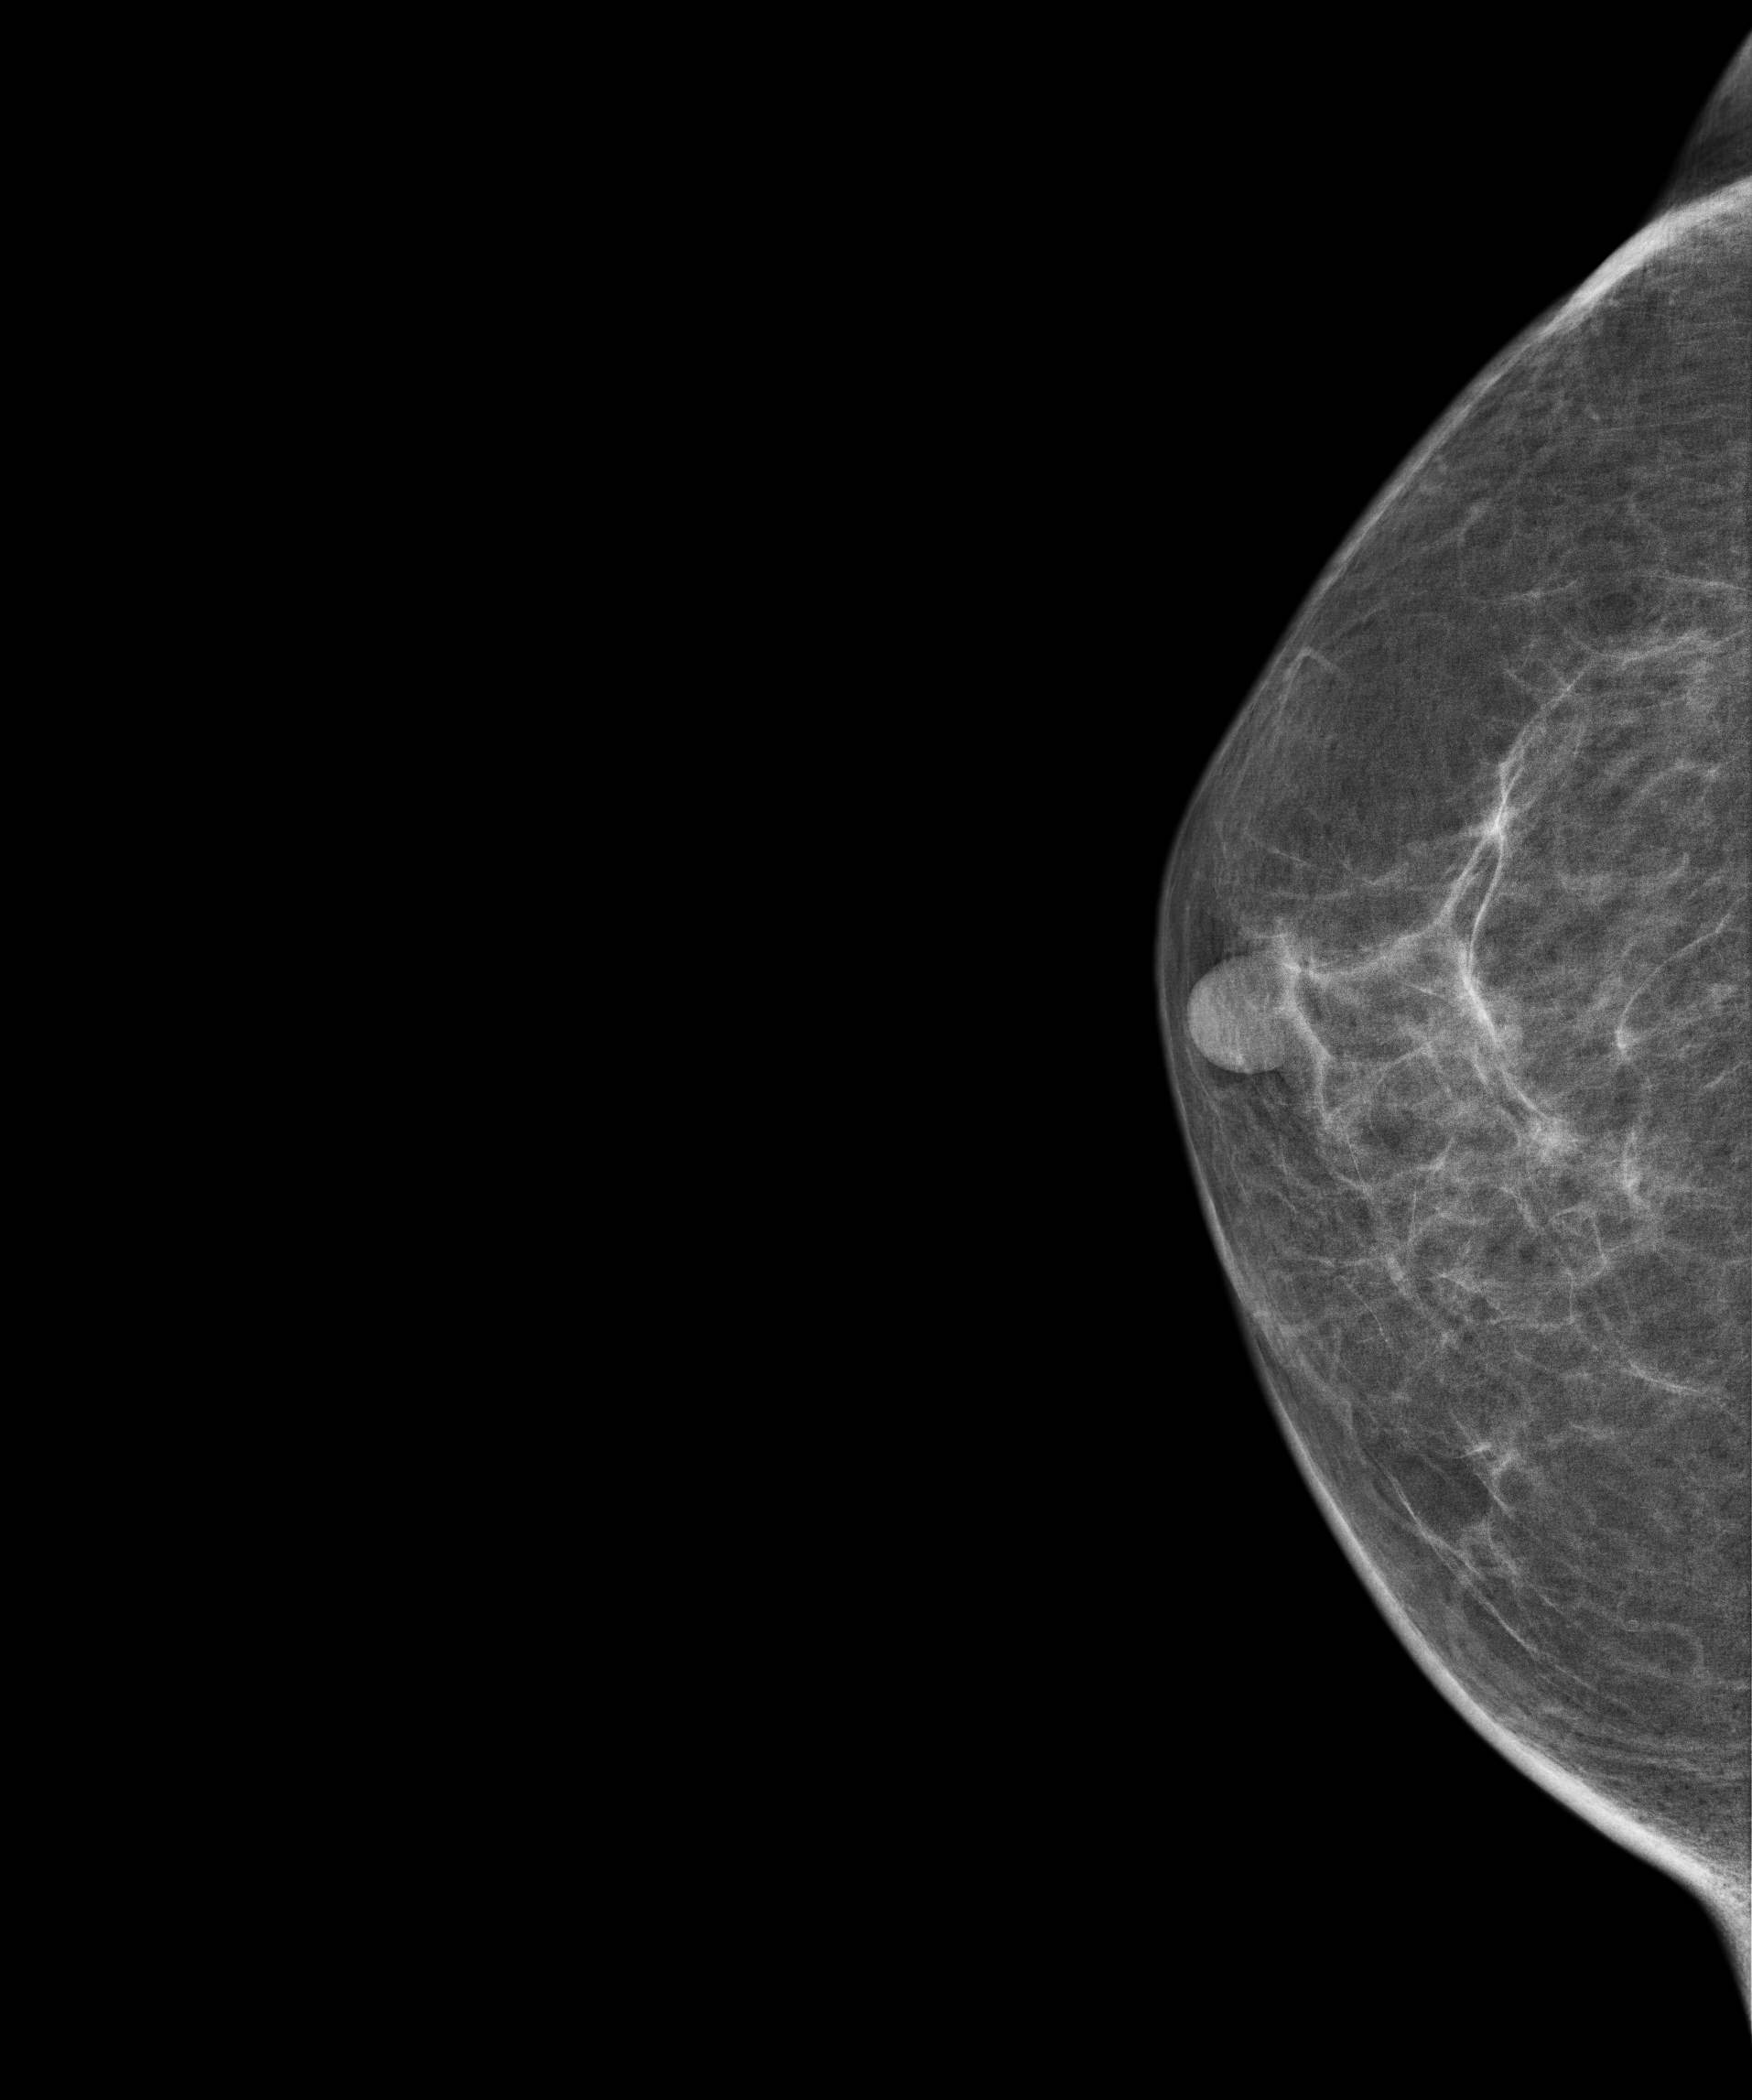
Cranio-caudal mammogram of the right breast. 64-year-old patient.
Contralateral breast — no documented abnormality on this side.